Digital mammography. Right breast, medio-lateral oblique projection. 35 y/o patient.
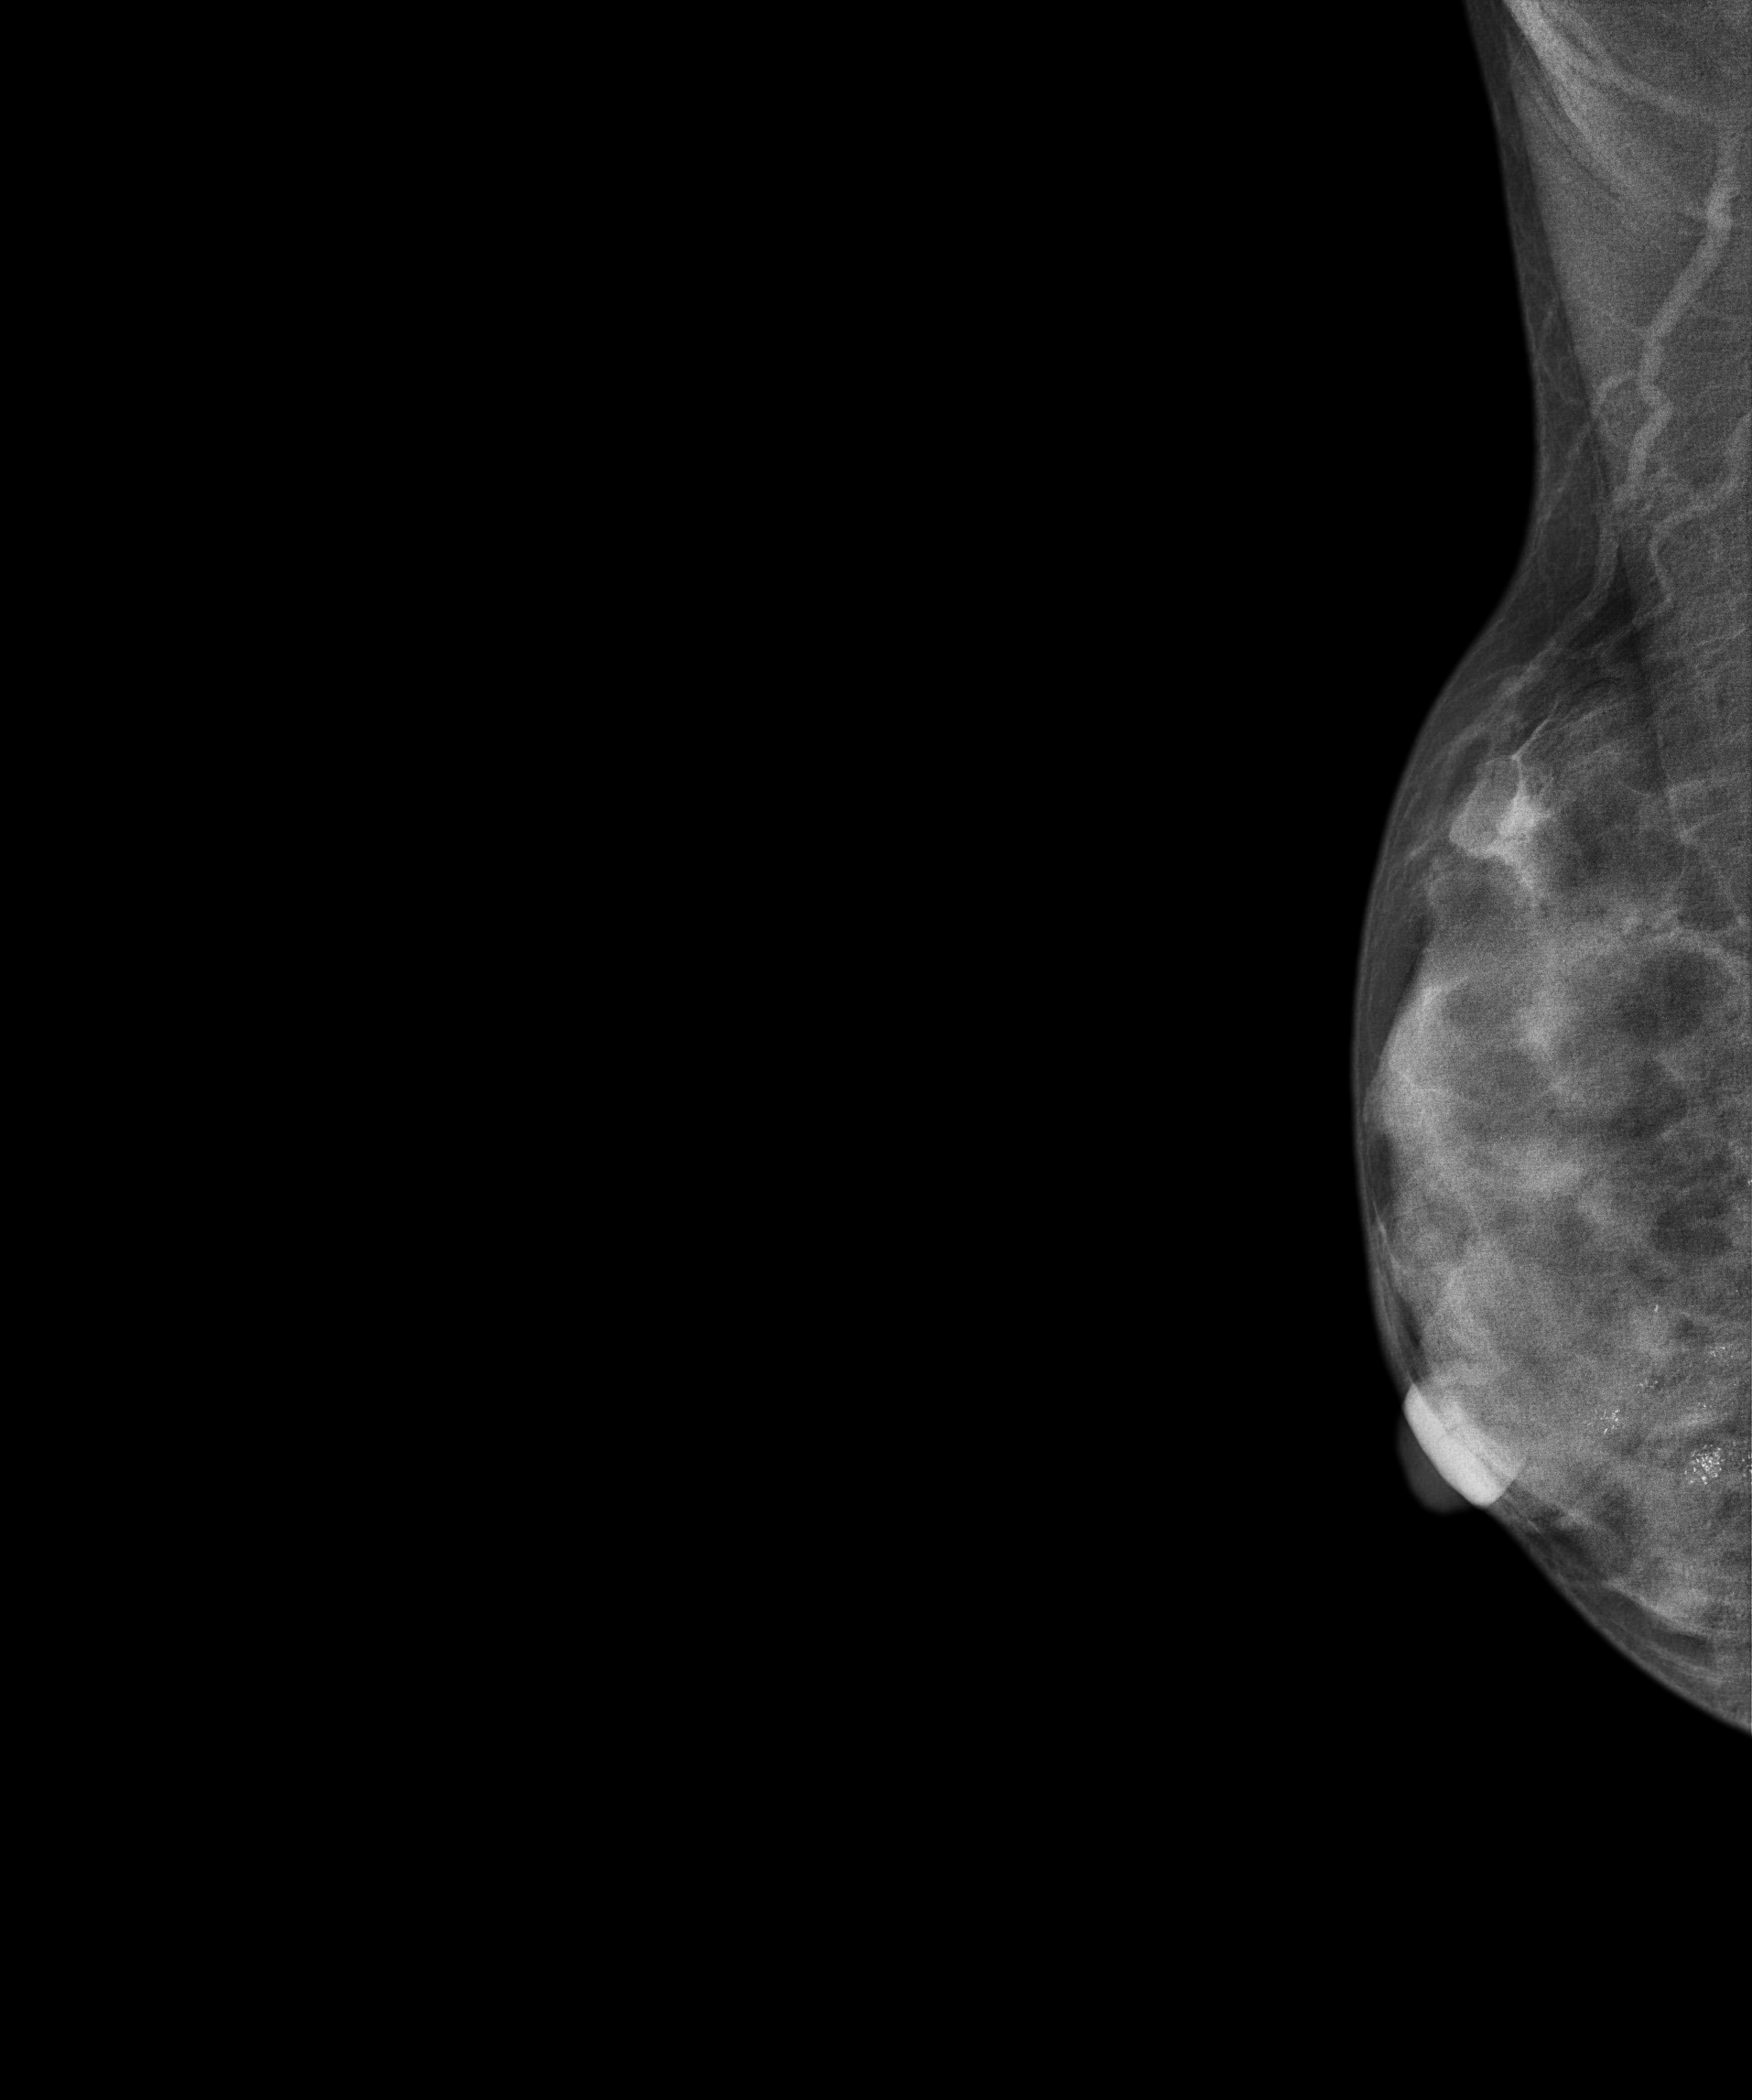
This breast has calcifications, histologically confirmed malignant.